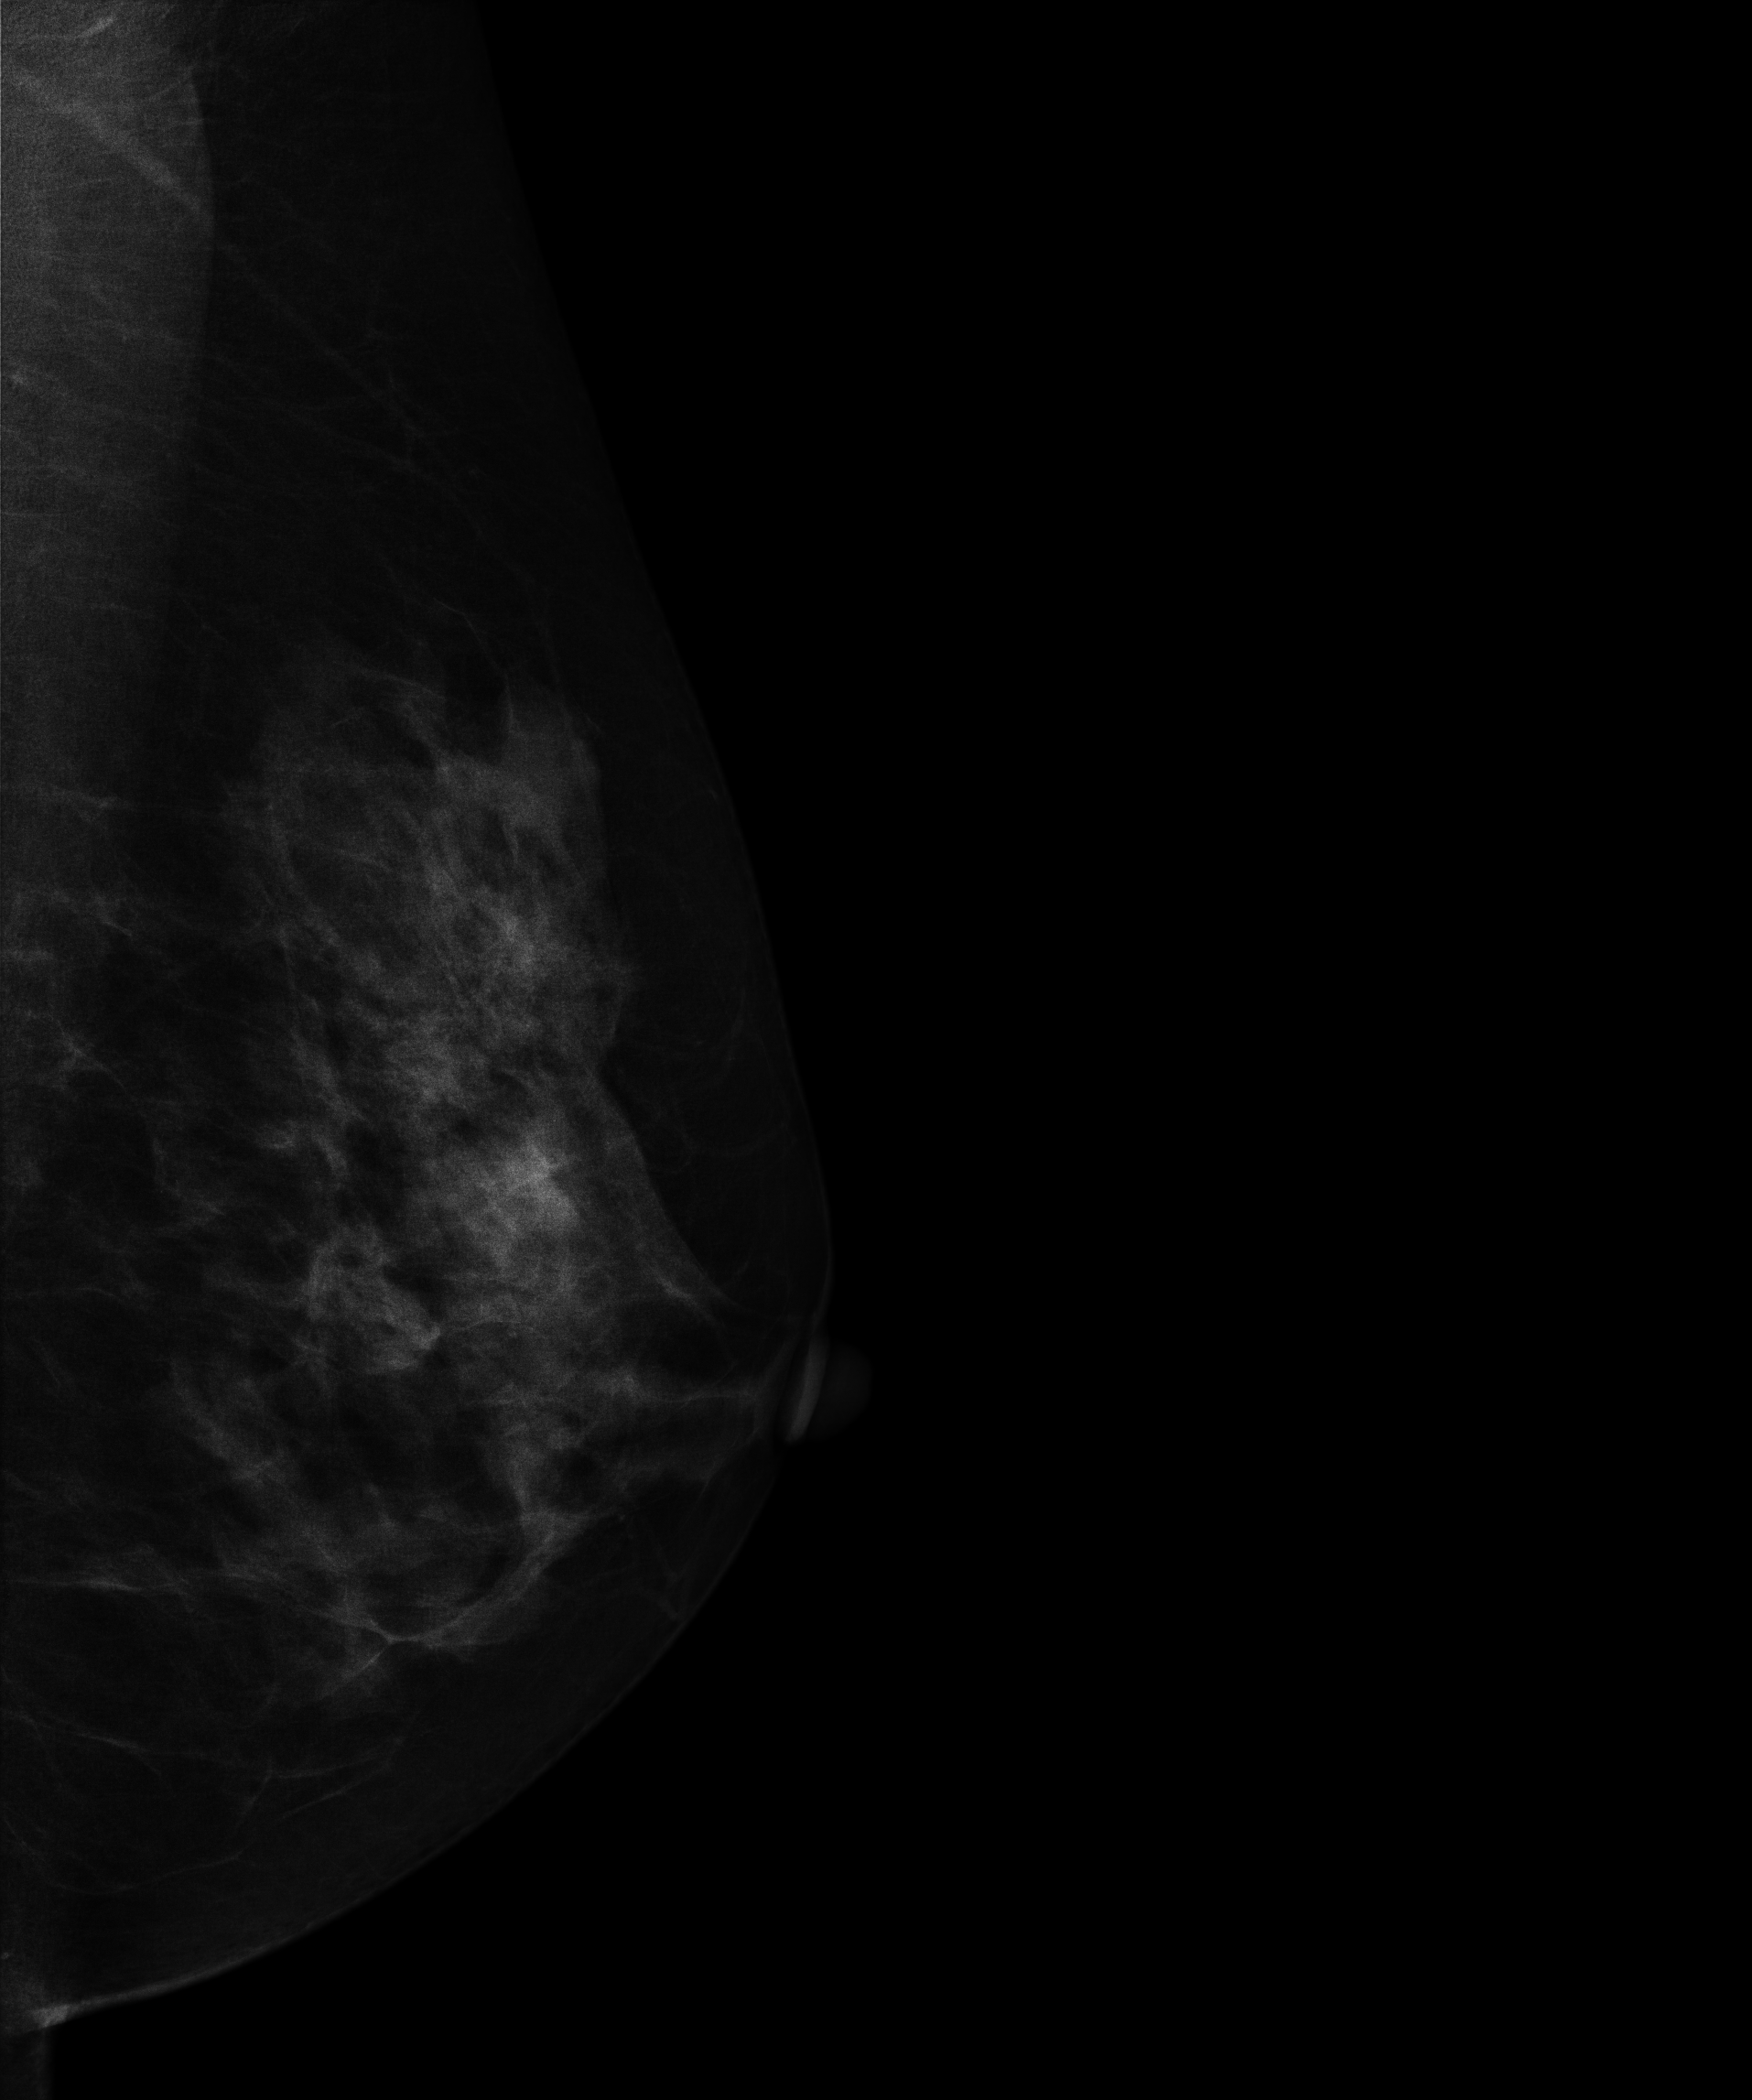
Mammogram, left breast, medio-lateral oblique view. 51 y/o patient.
Contralateral breast — no documented abnormality on this side.